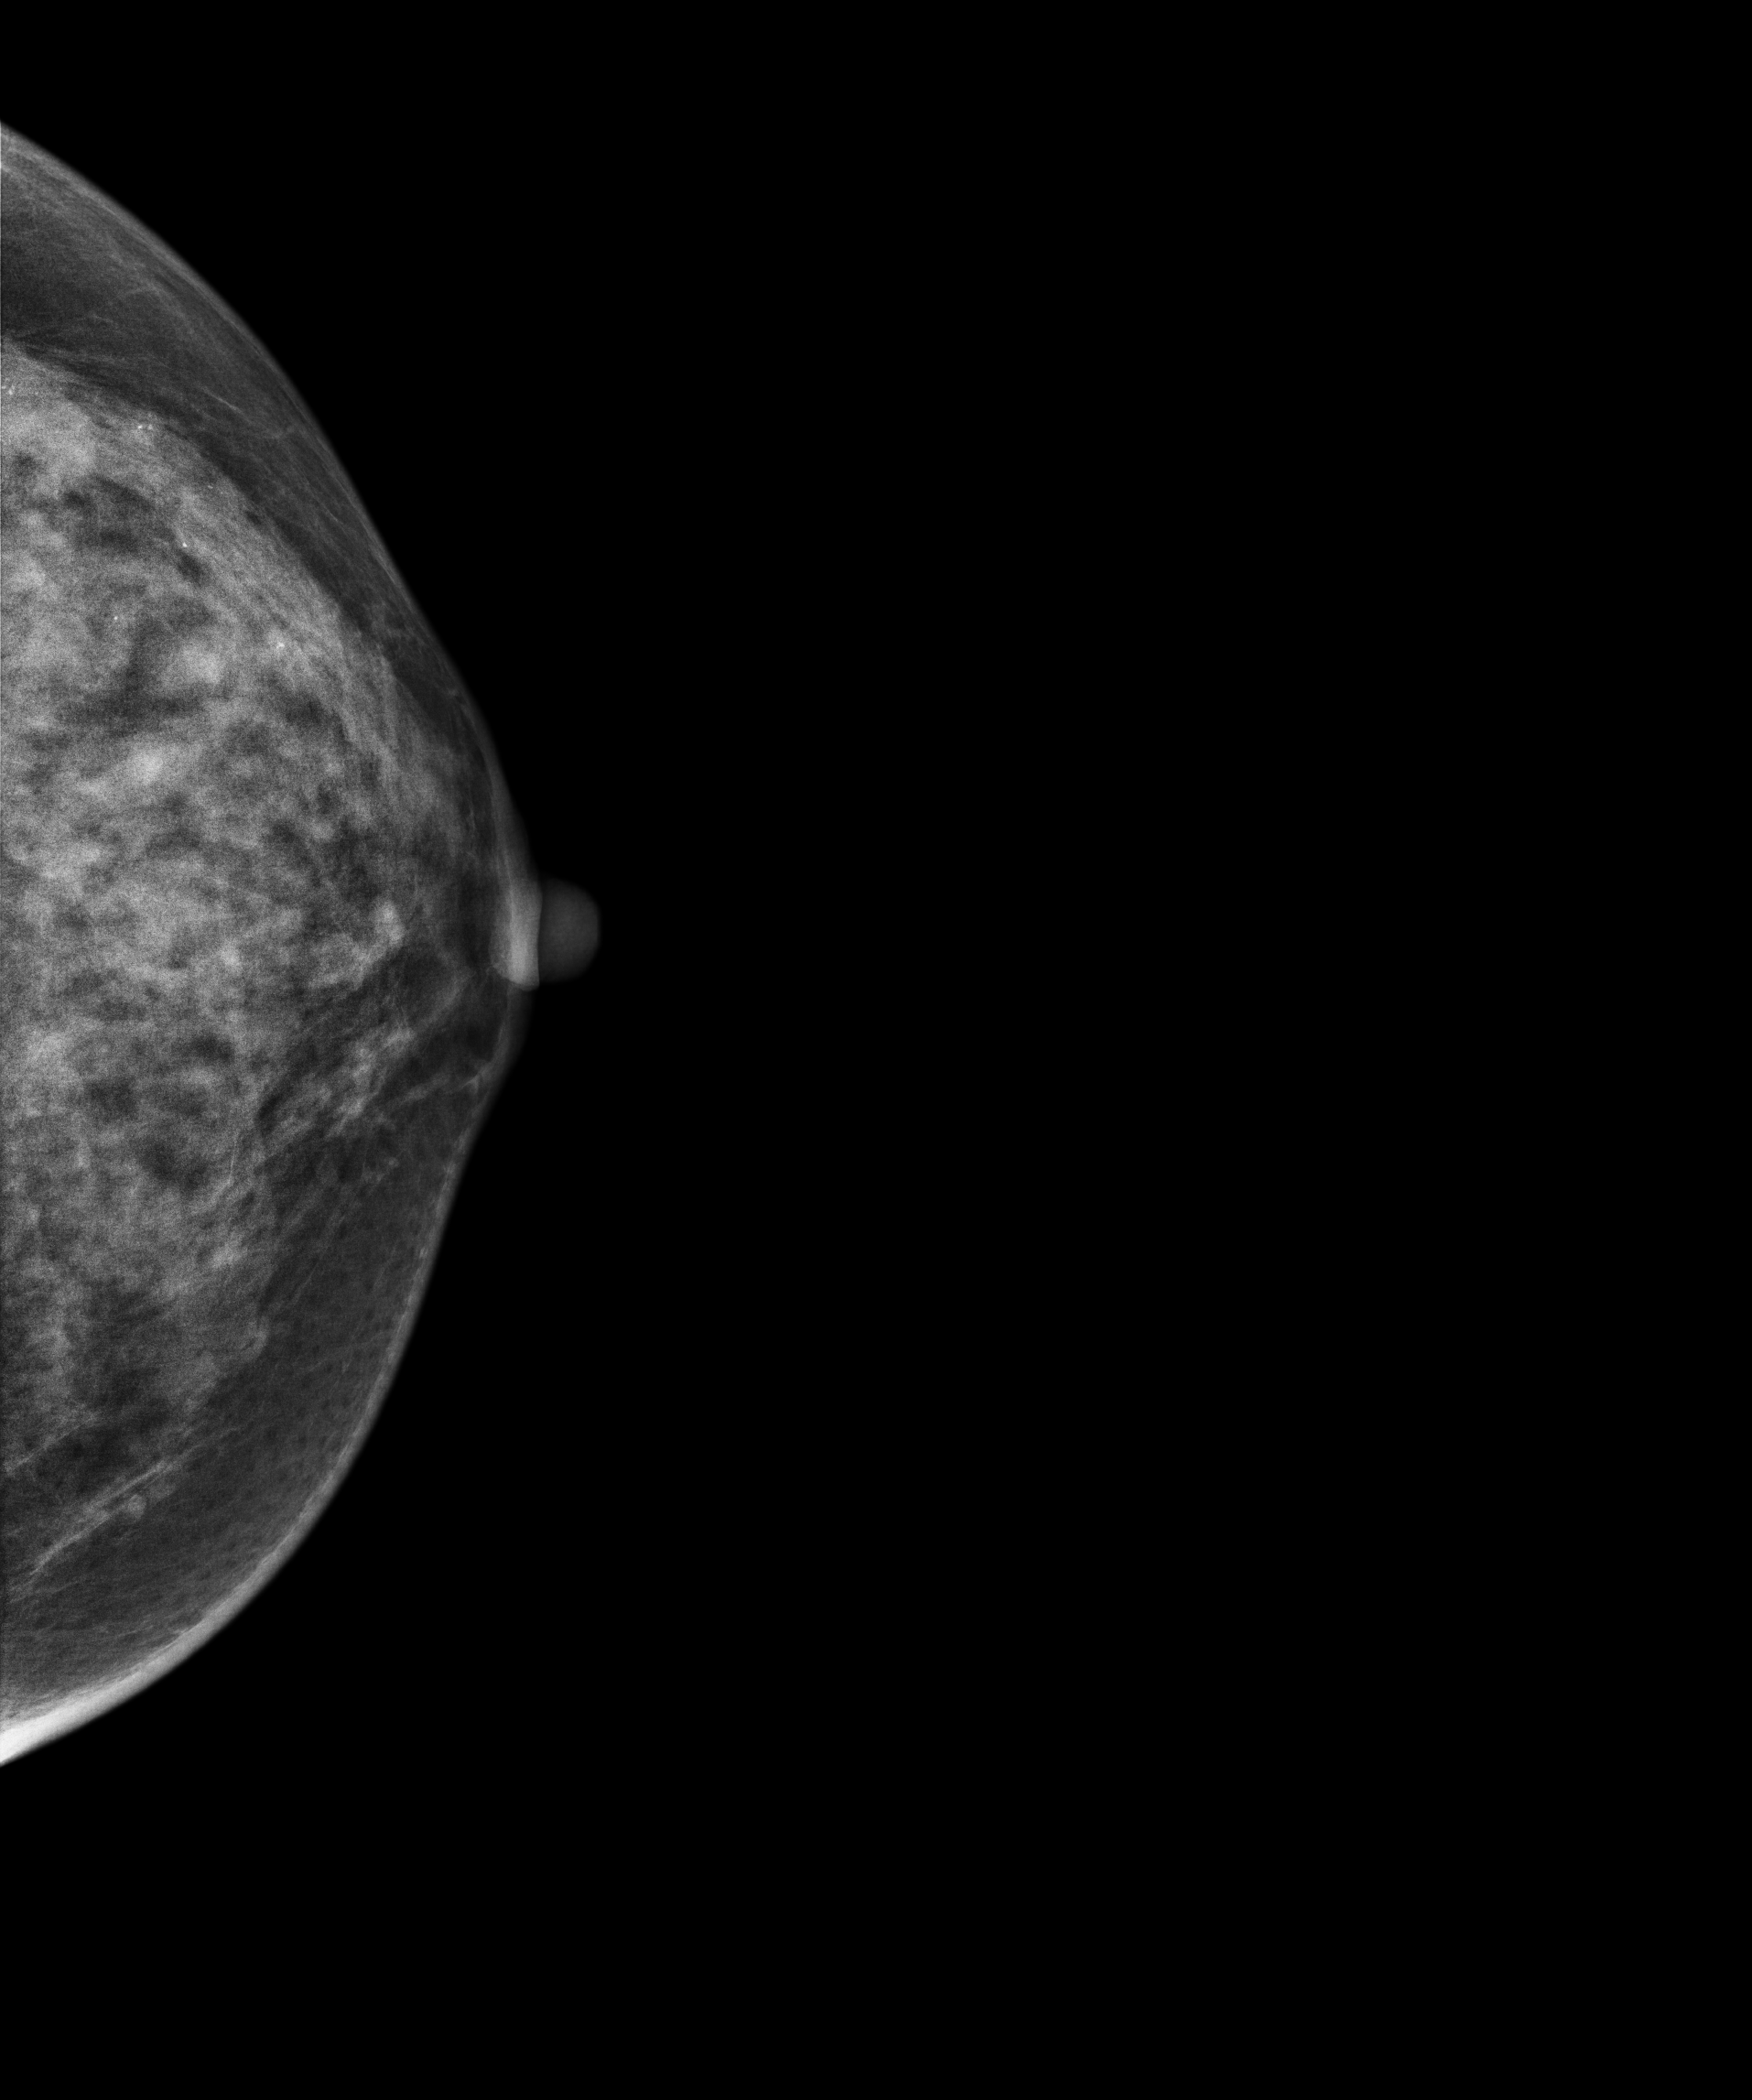
Mammogram — left CC. 34 y/o patient.
This breast has calcifications, biopsy-confirmed malignant. Molecular subtype: luminal B.